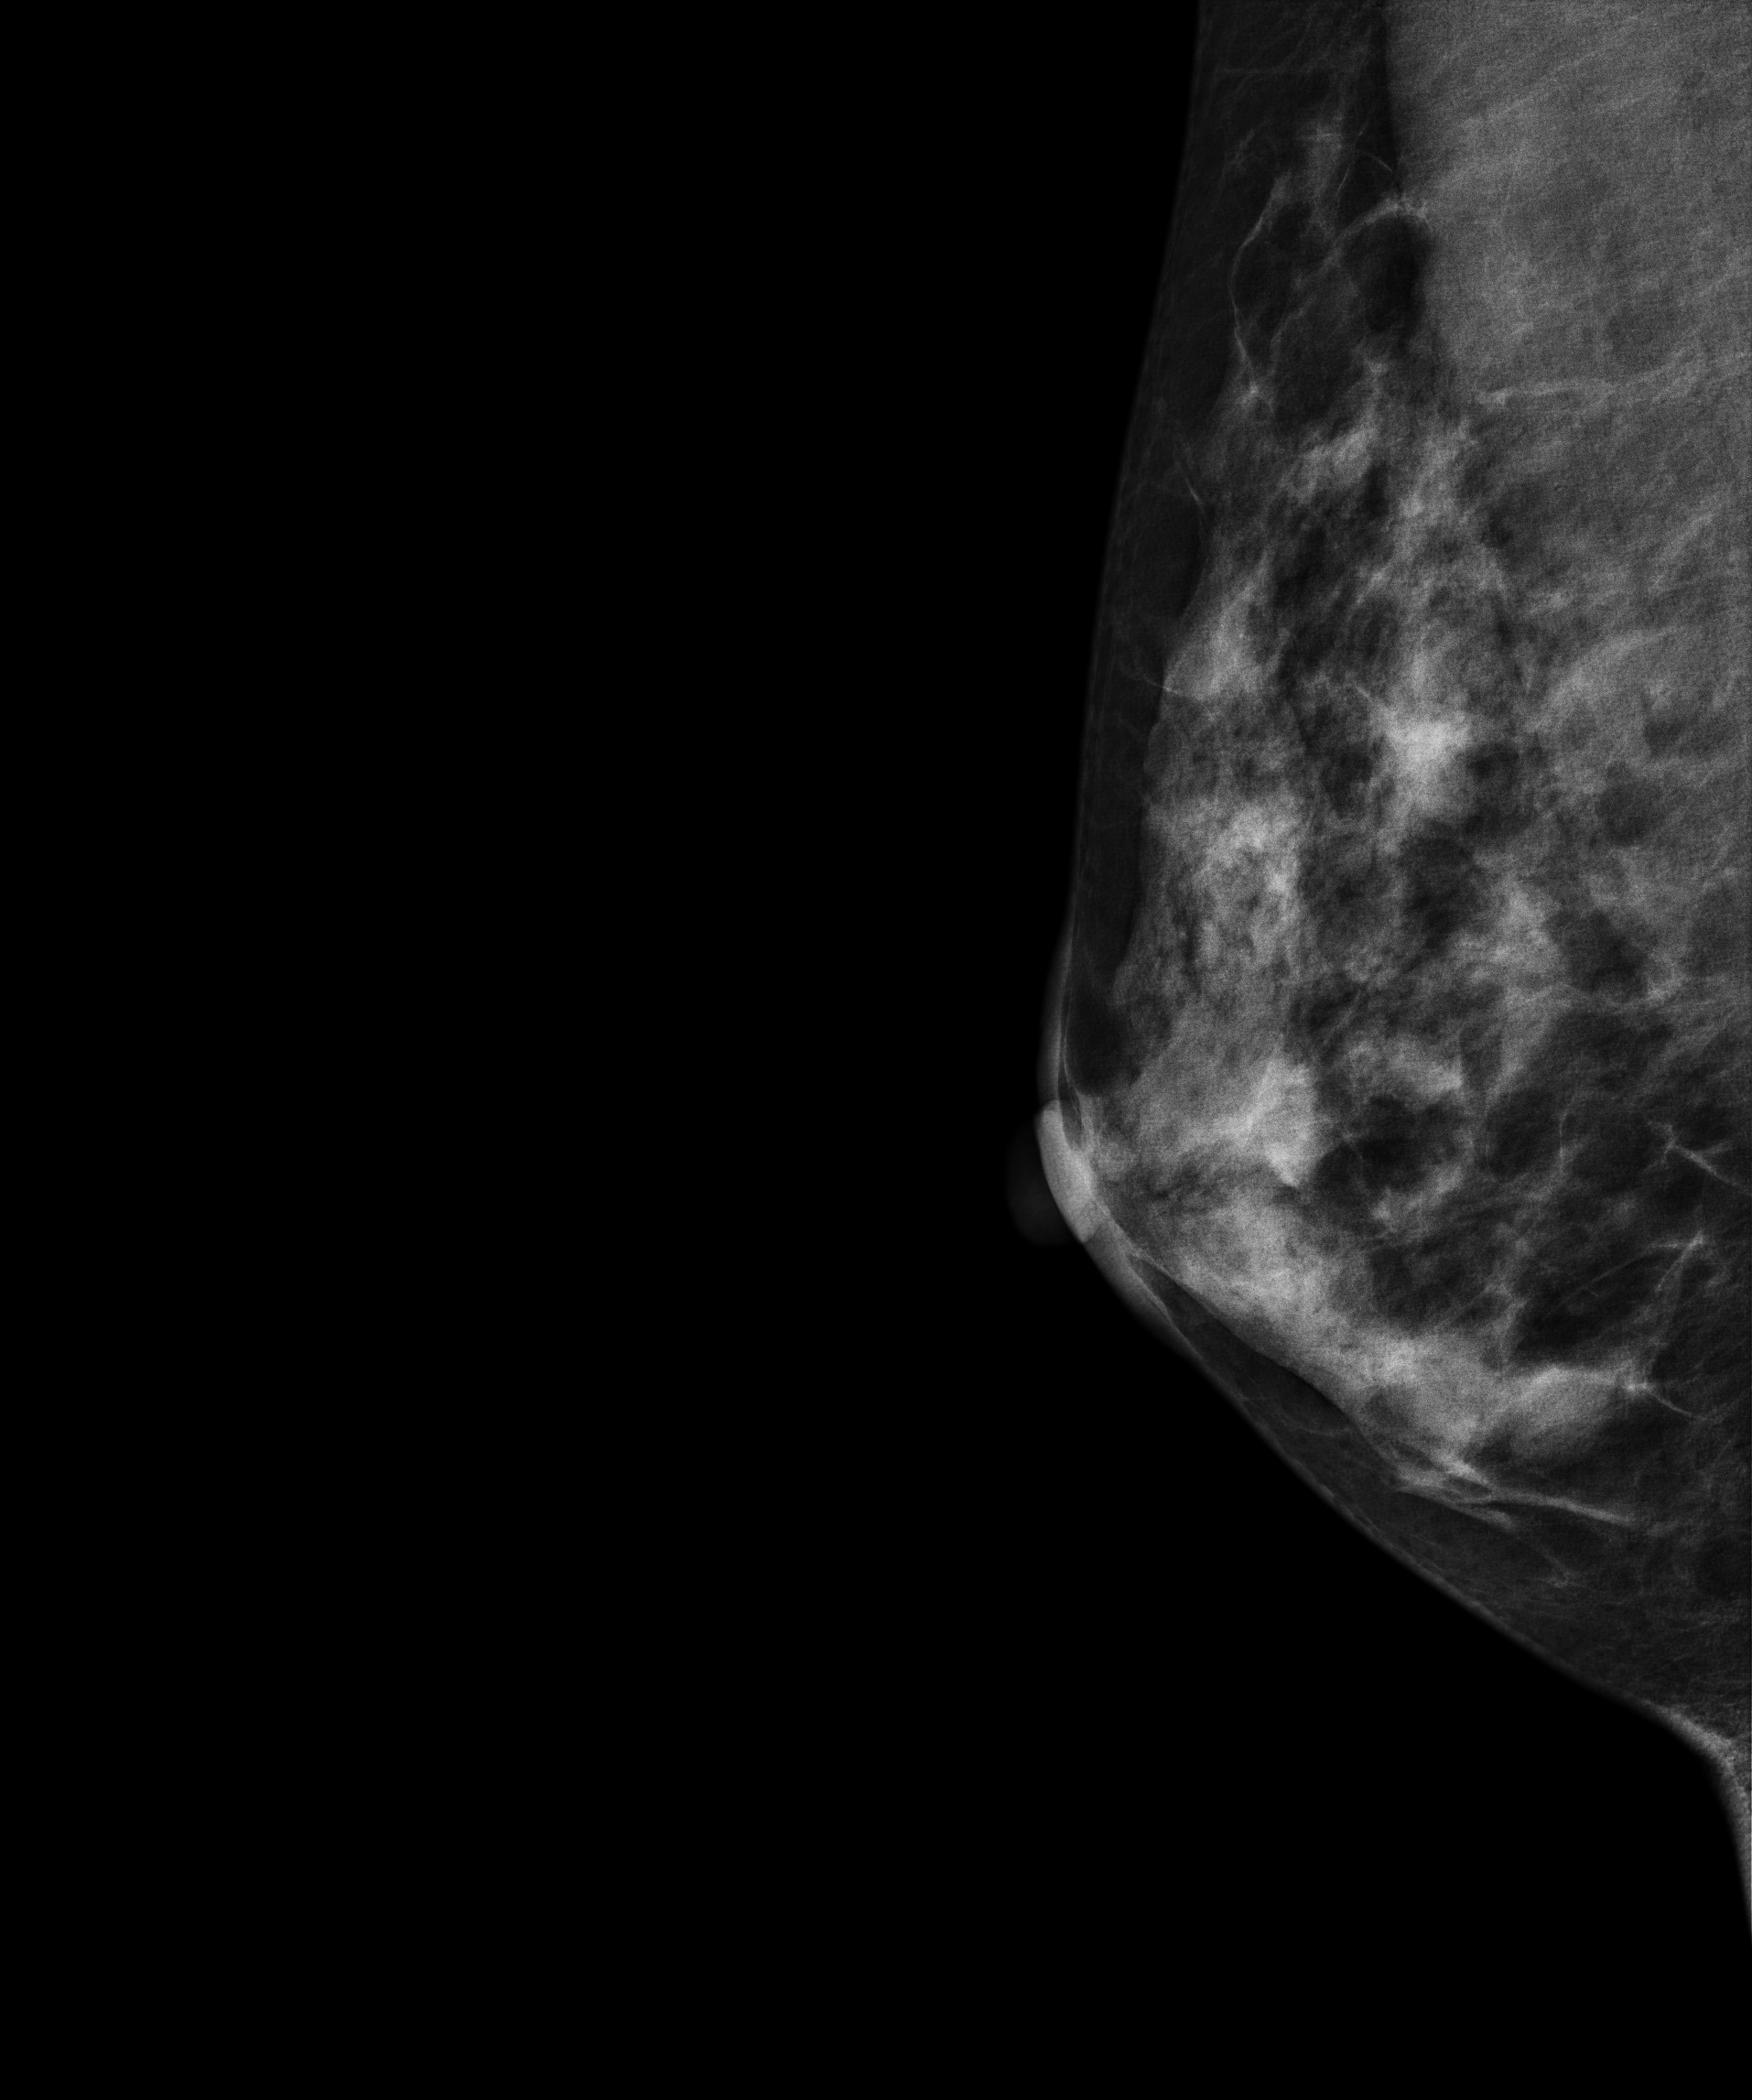
Mammogram — right MLO. Patient age 50.
Contralateral breast — no documented abnormality on this side.